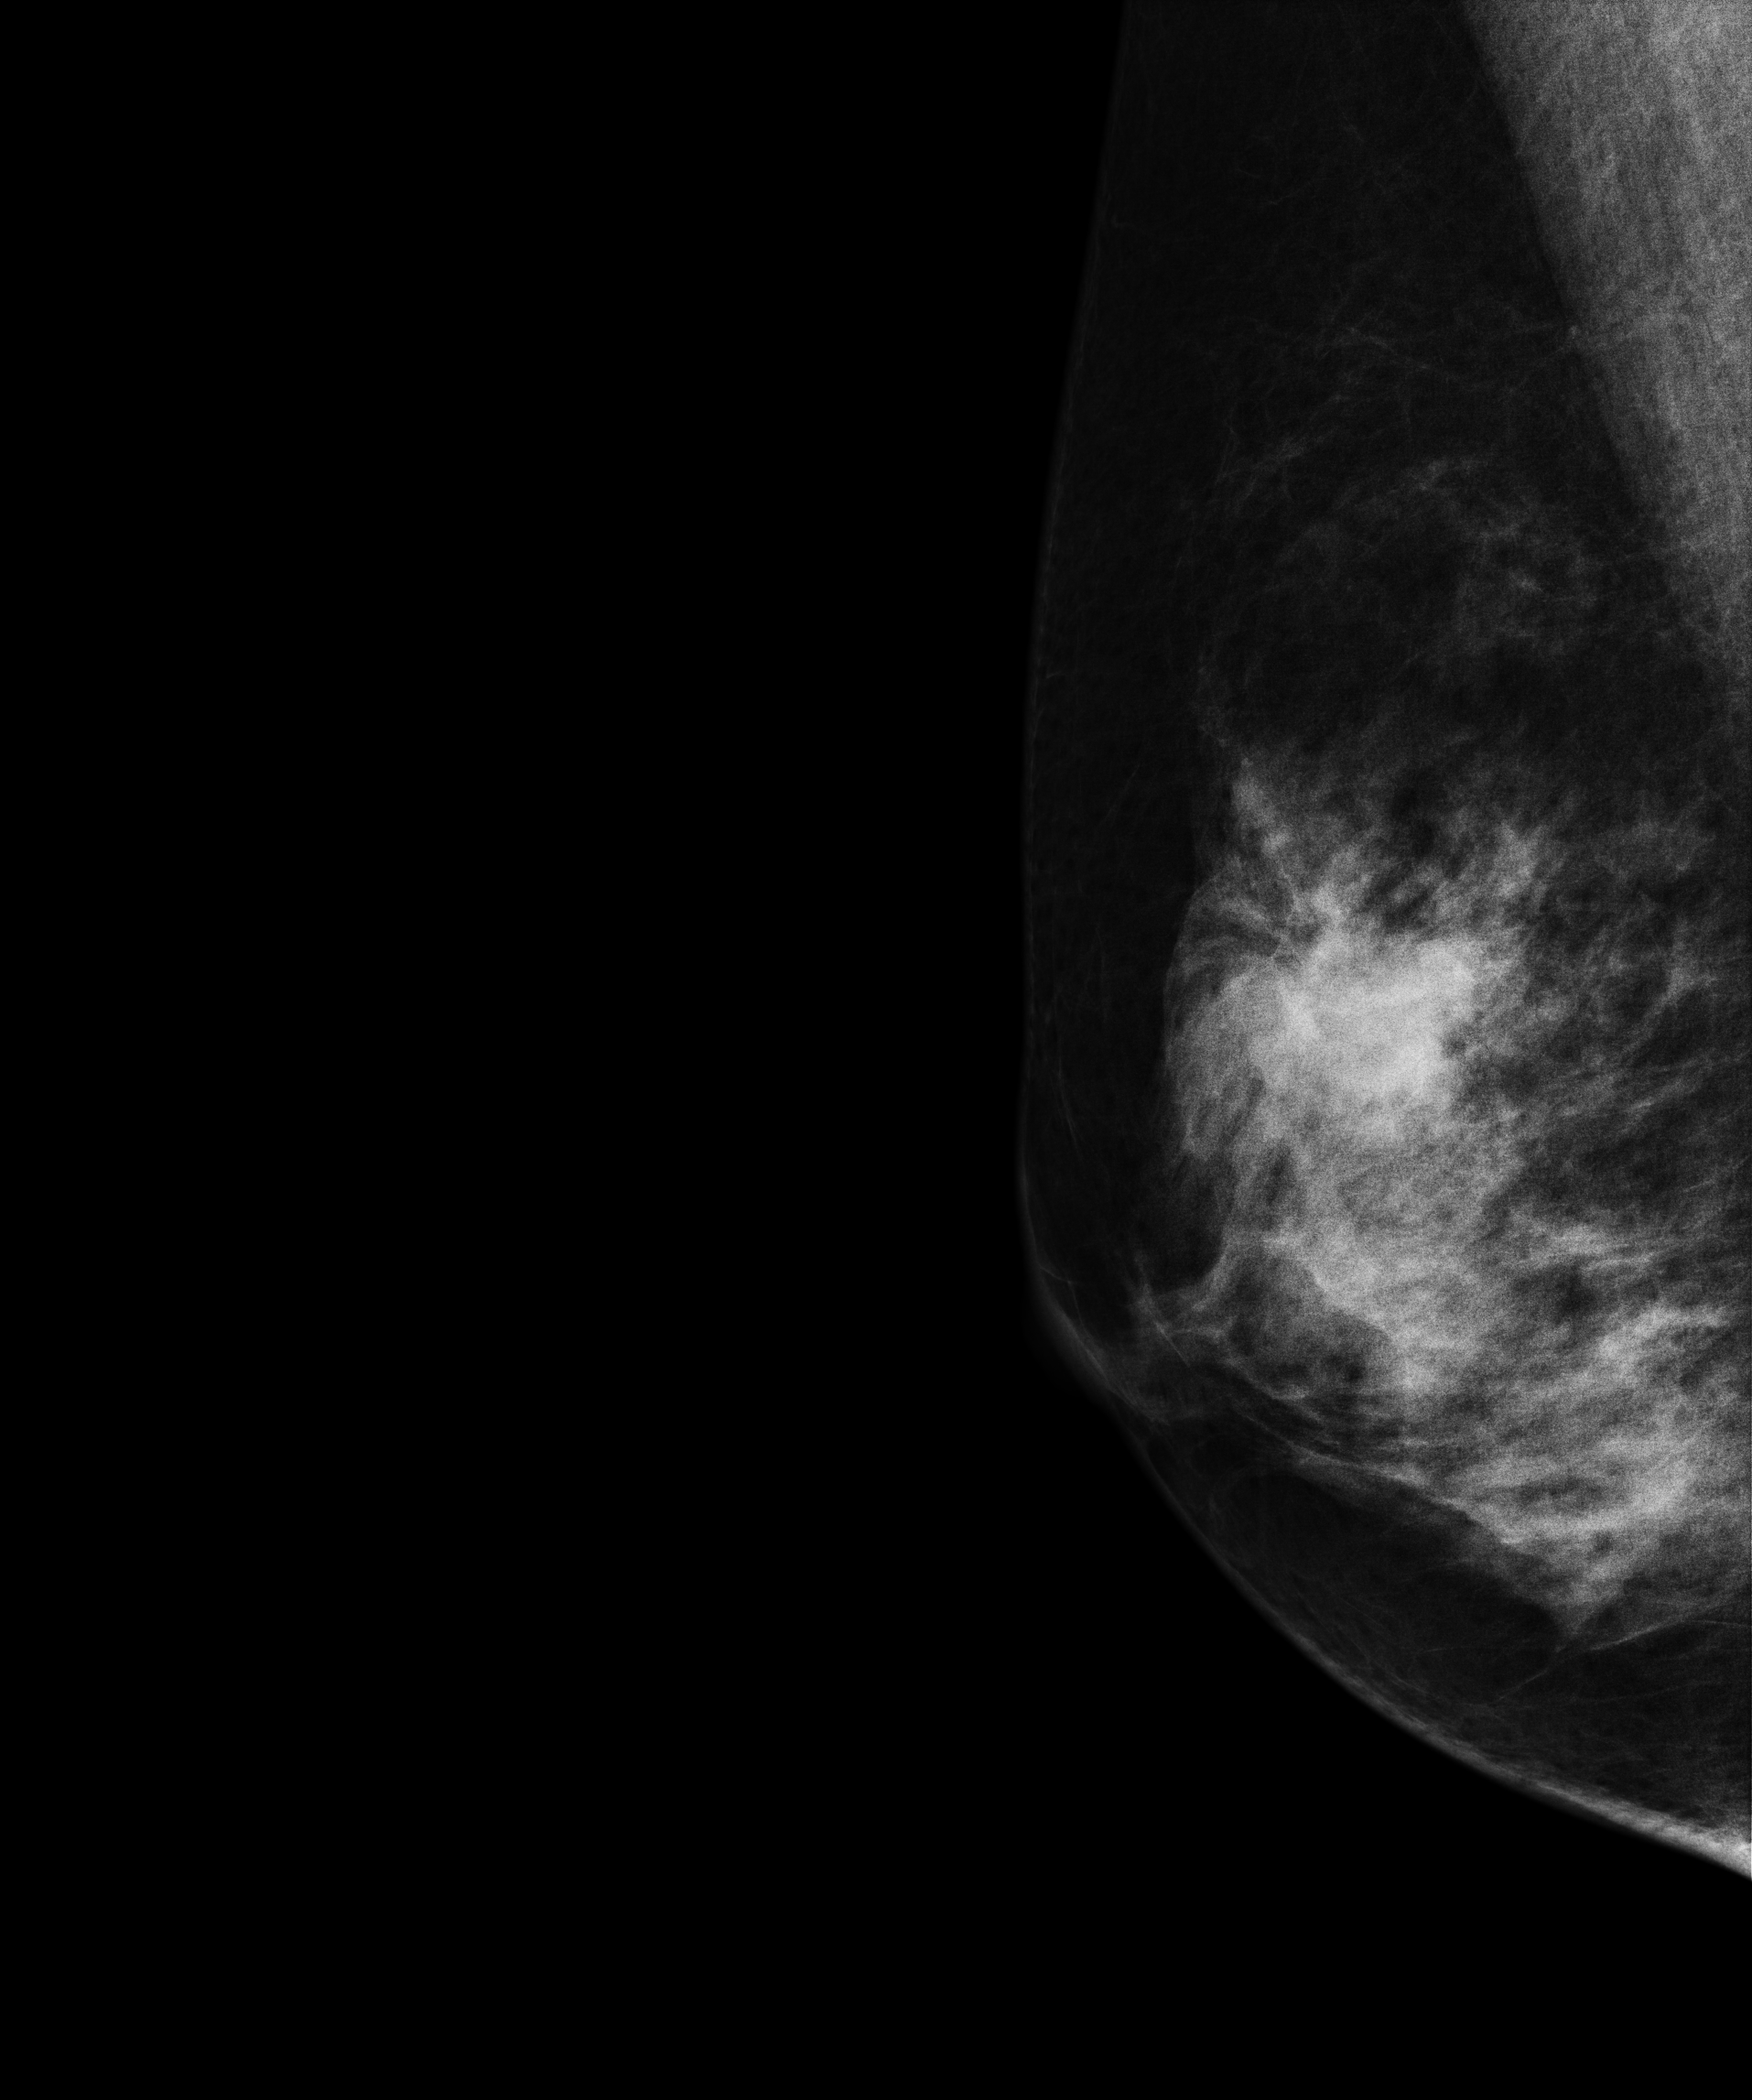
Digital mammography. Right breast, medio-lateral oblique projection. Patient age 51.
This breast has a mass, biopsy-confirmed malignant.